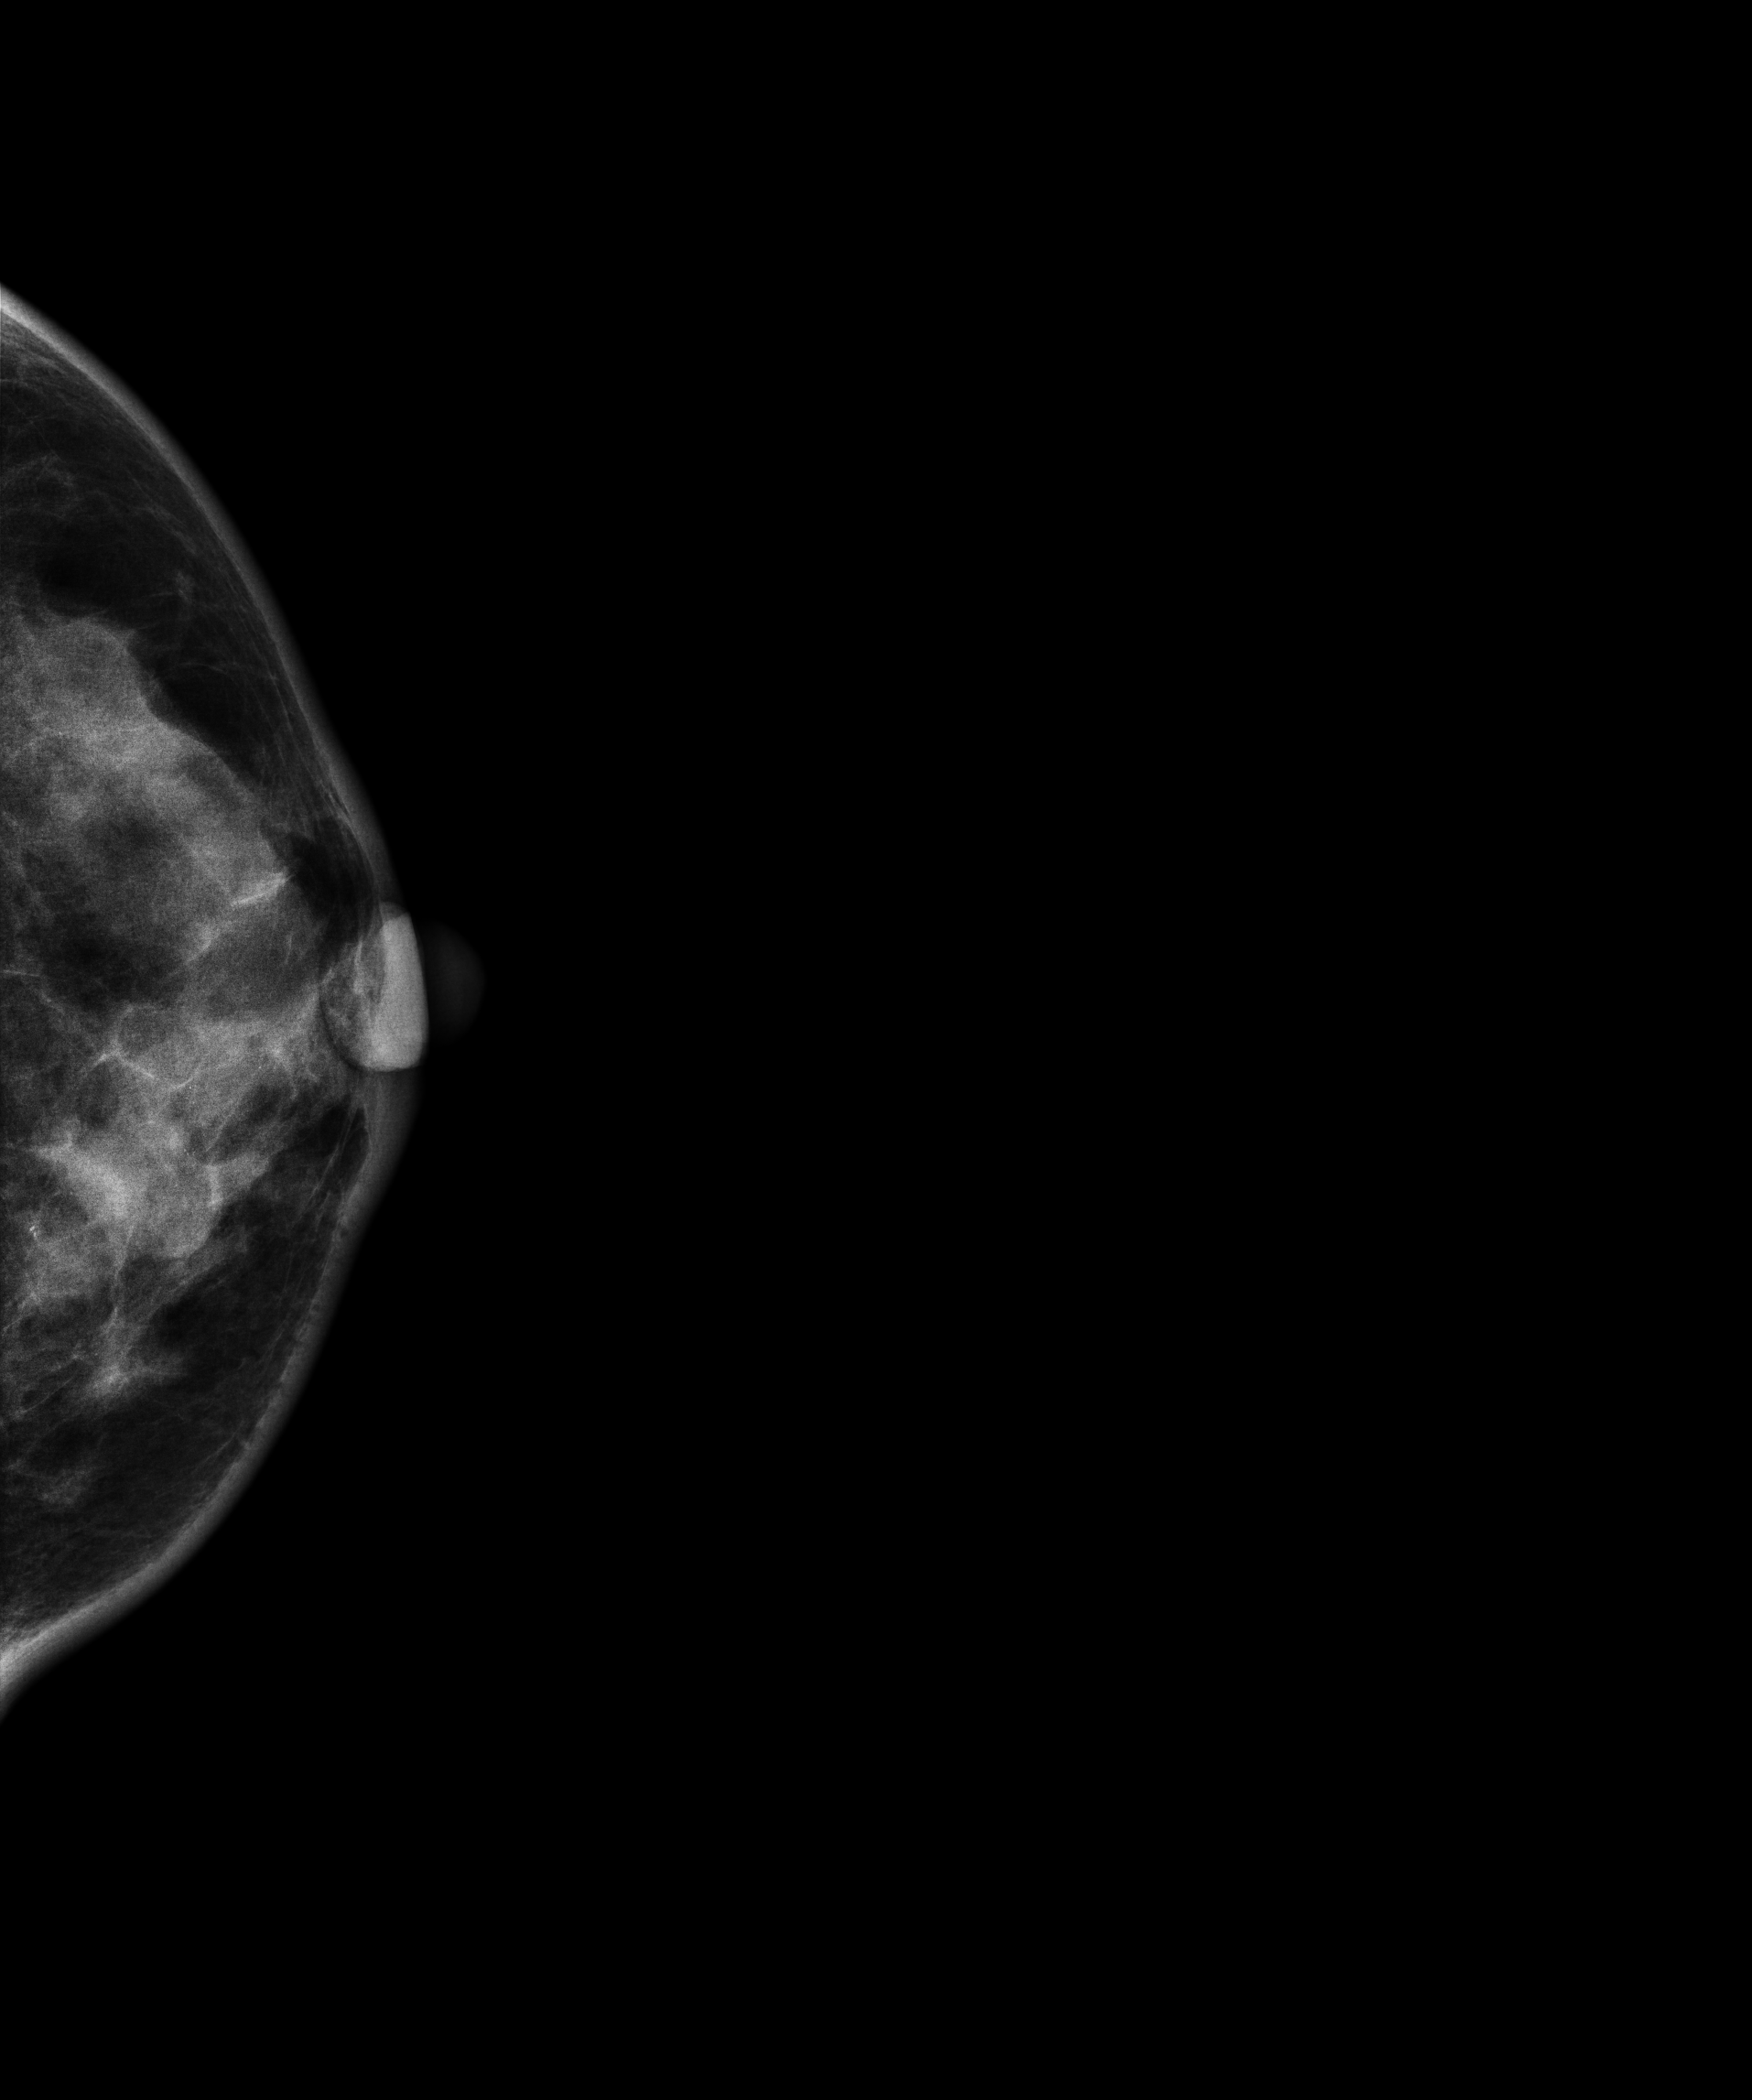
Digital mammography. Left breast, CC projection. Patient age 48.
This breast has a mass and calcifications, histologically confirmed malignant. Molecular subtype: HER2-enriched.